Mammogram, left breast, medio-lateral oblique view. Patient age 48.
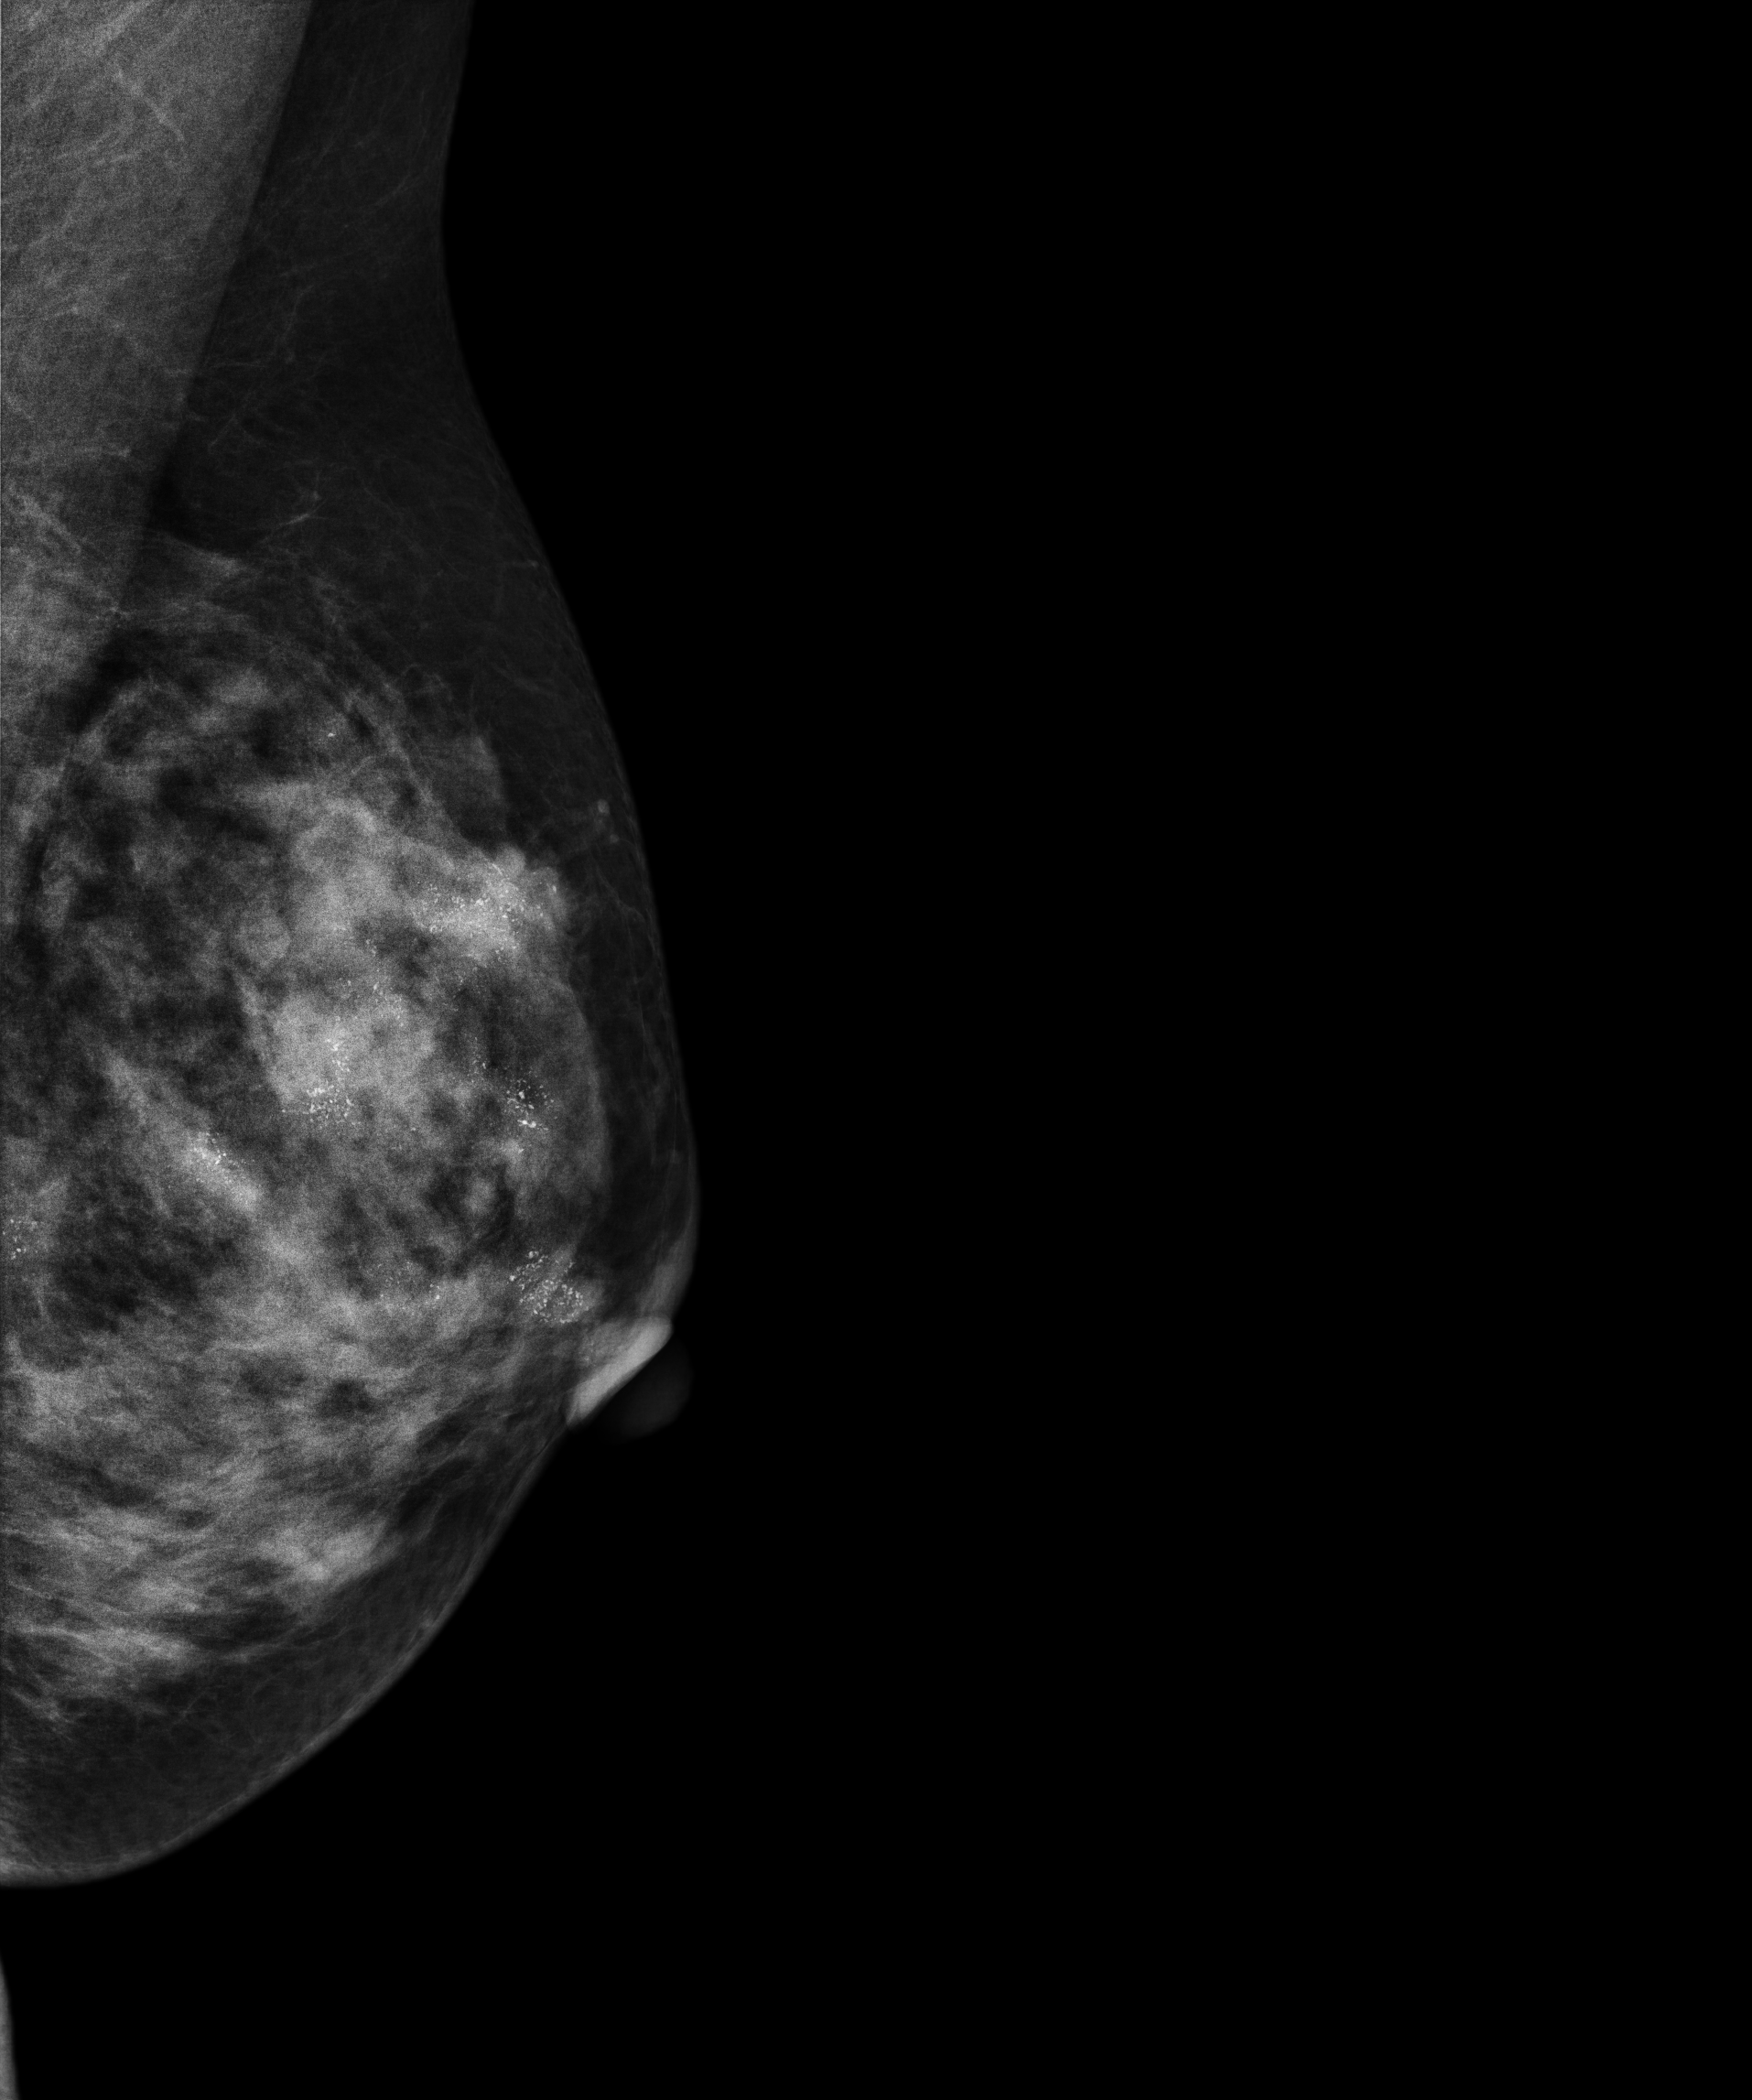
This breast has a mass and calcifications, histologically confirmed malignant.